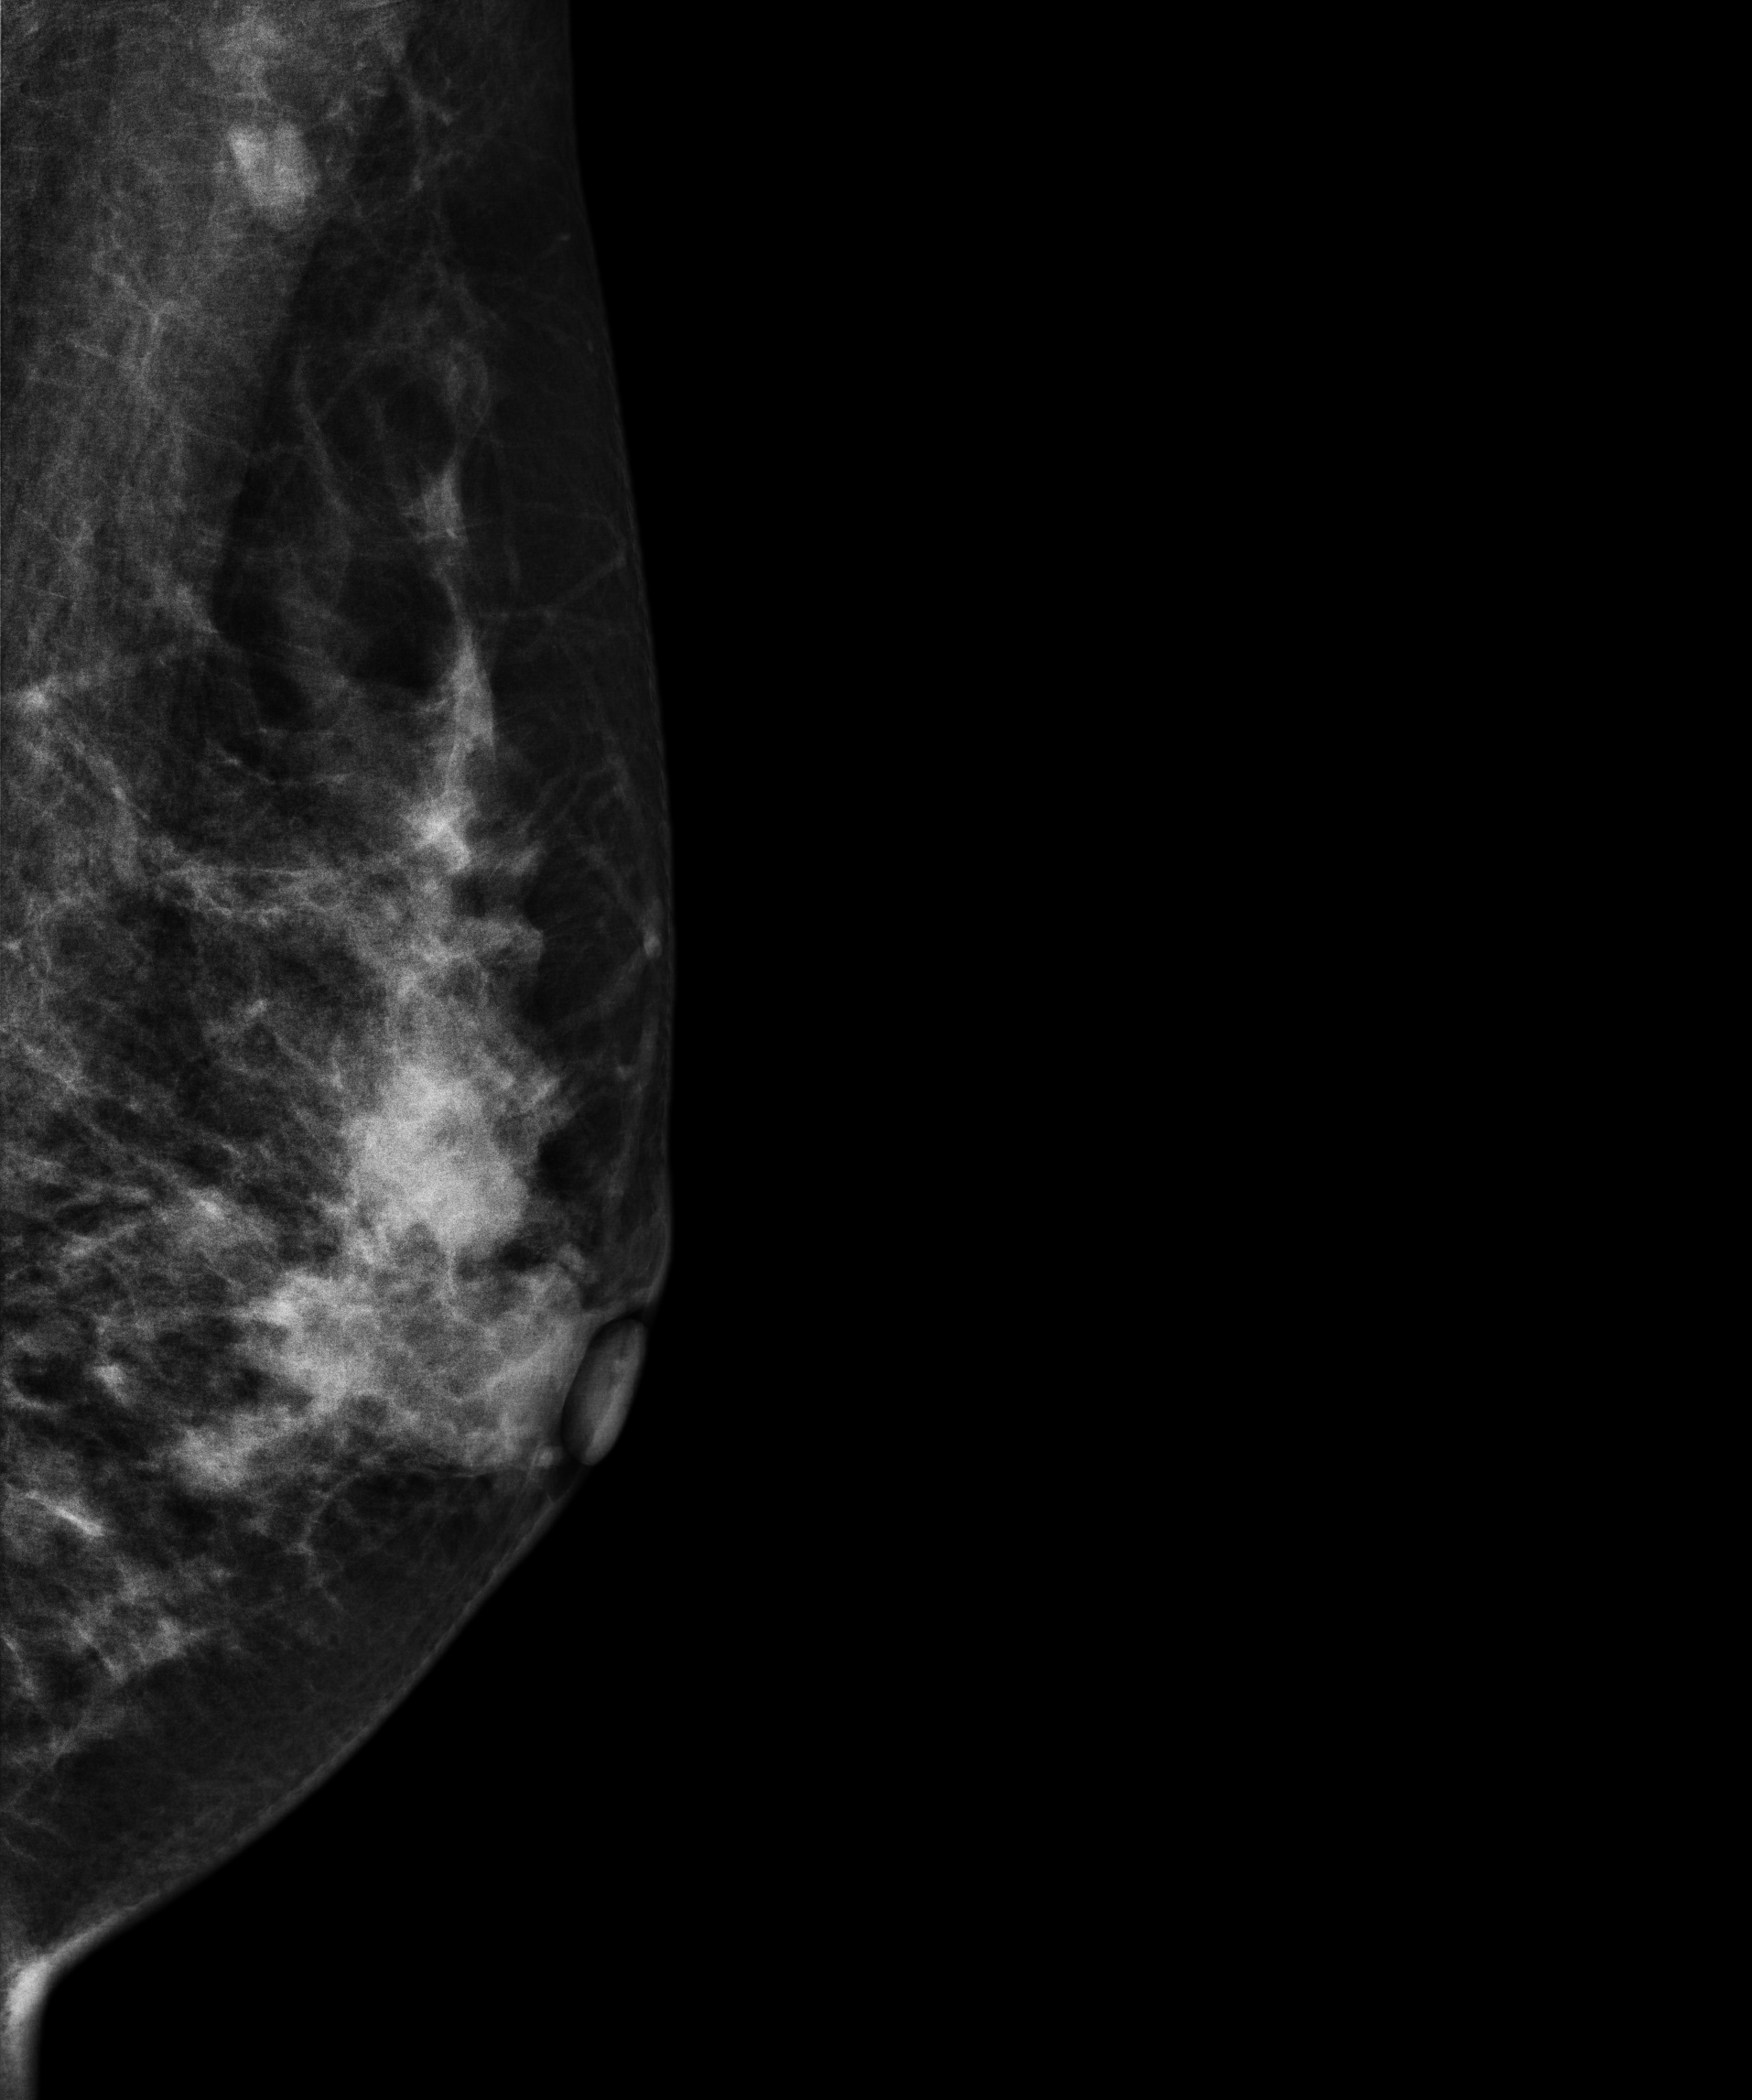
Left-breast mammogram, MLO. 37 y/o patient.
This breast has a mass, histologically confirmed malignant.